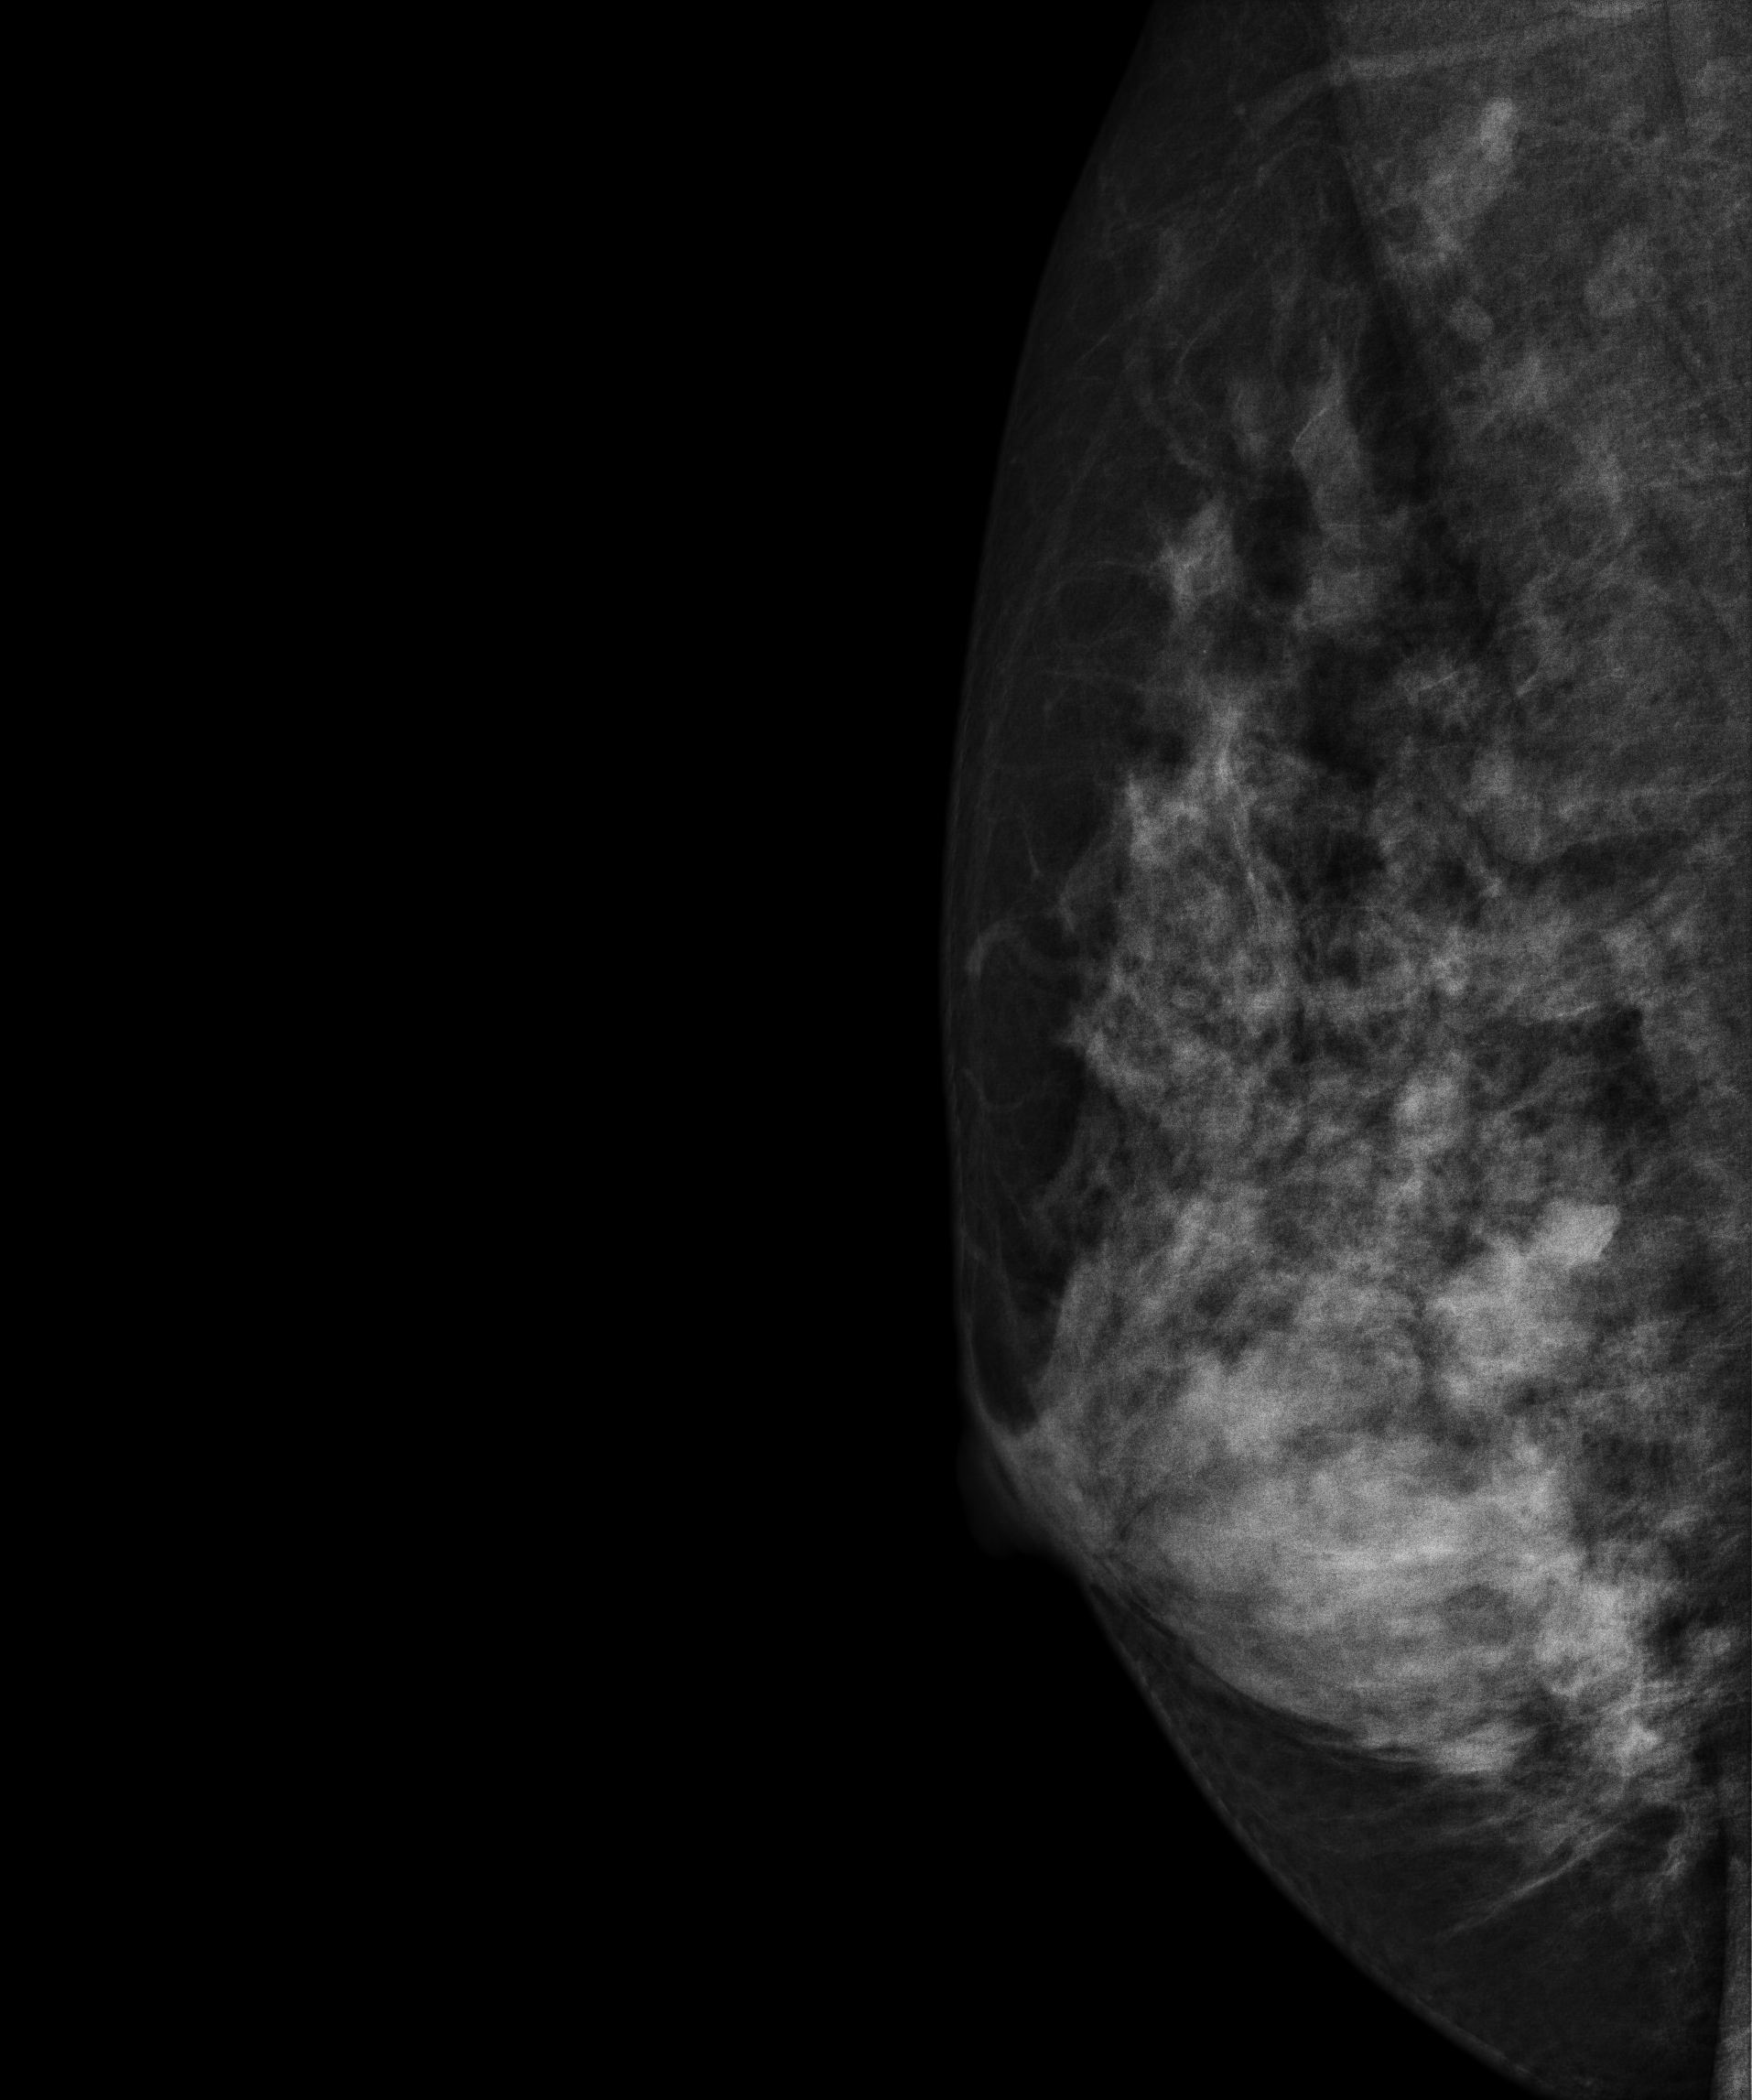
Mammogram — right medio-lateral oblique. 45 y/o patient.
Contralateral breast — no documented abnormality on this side.